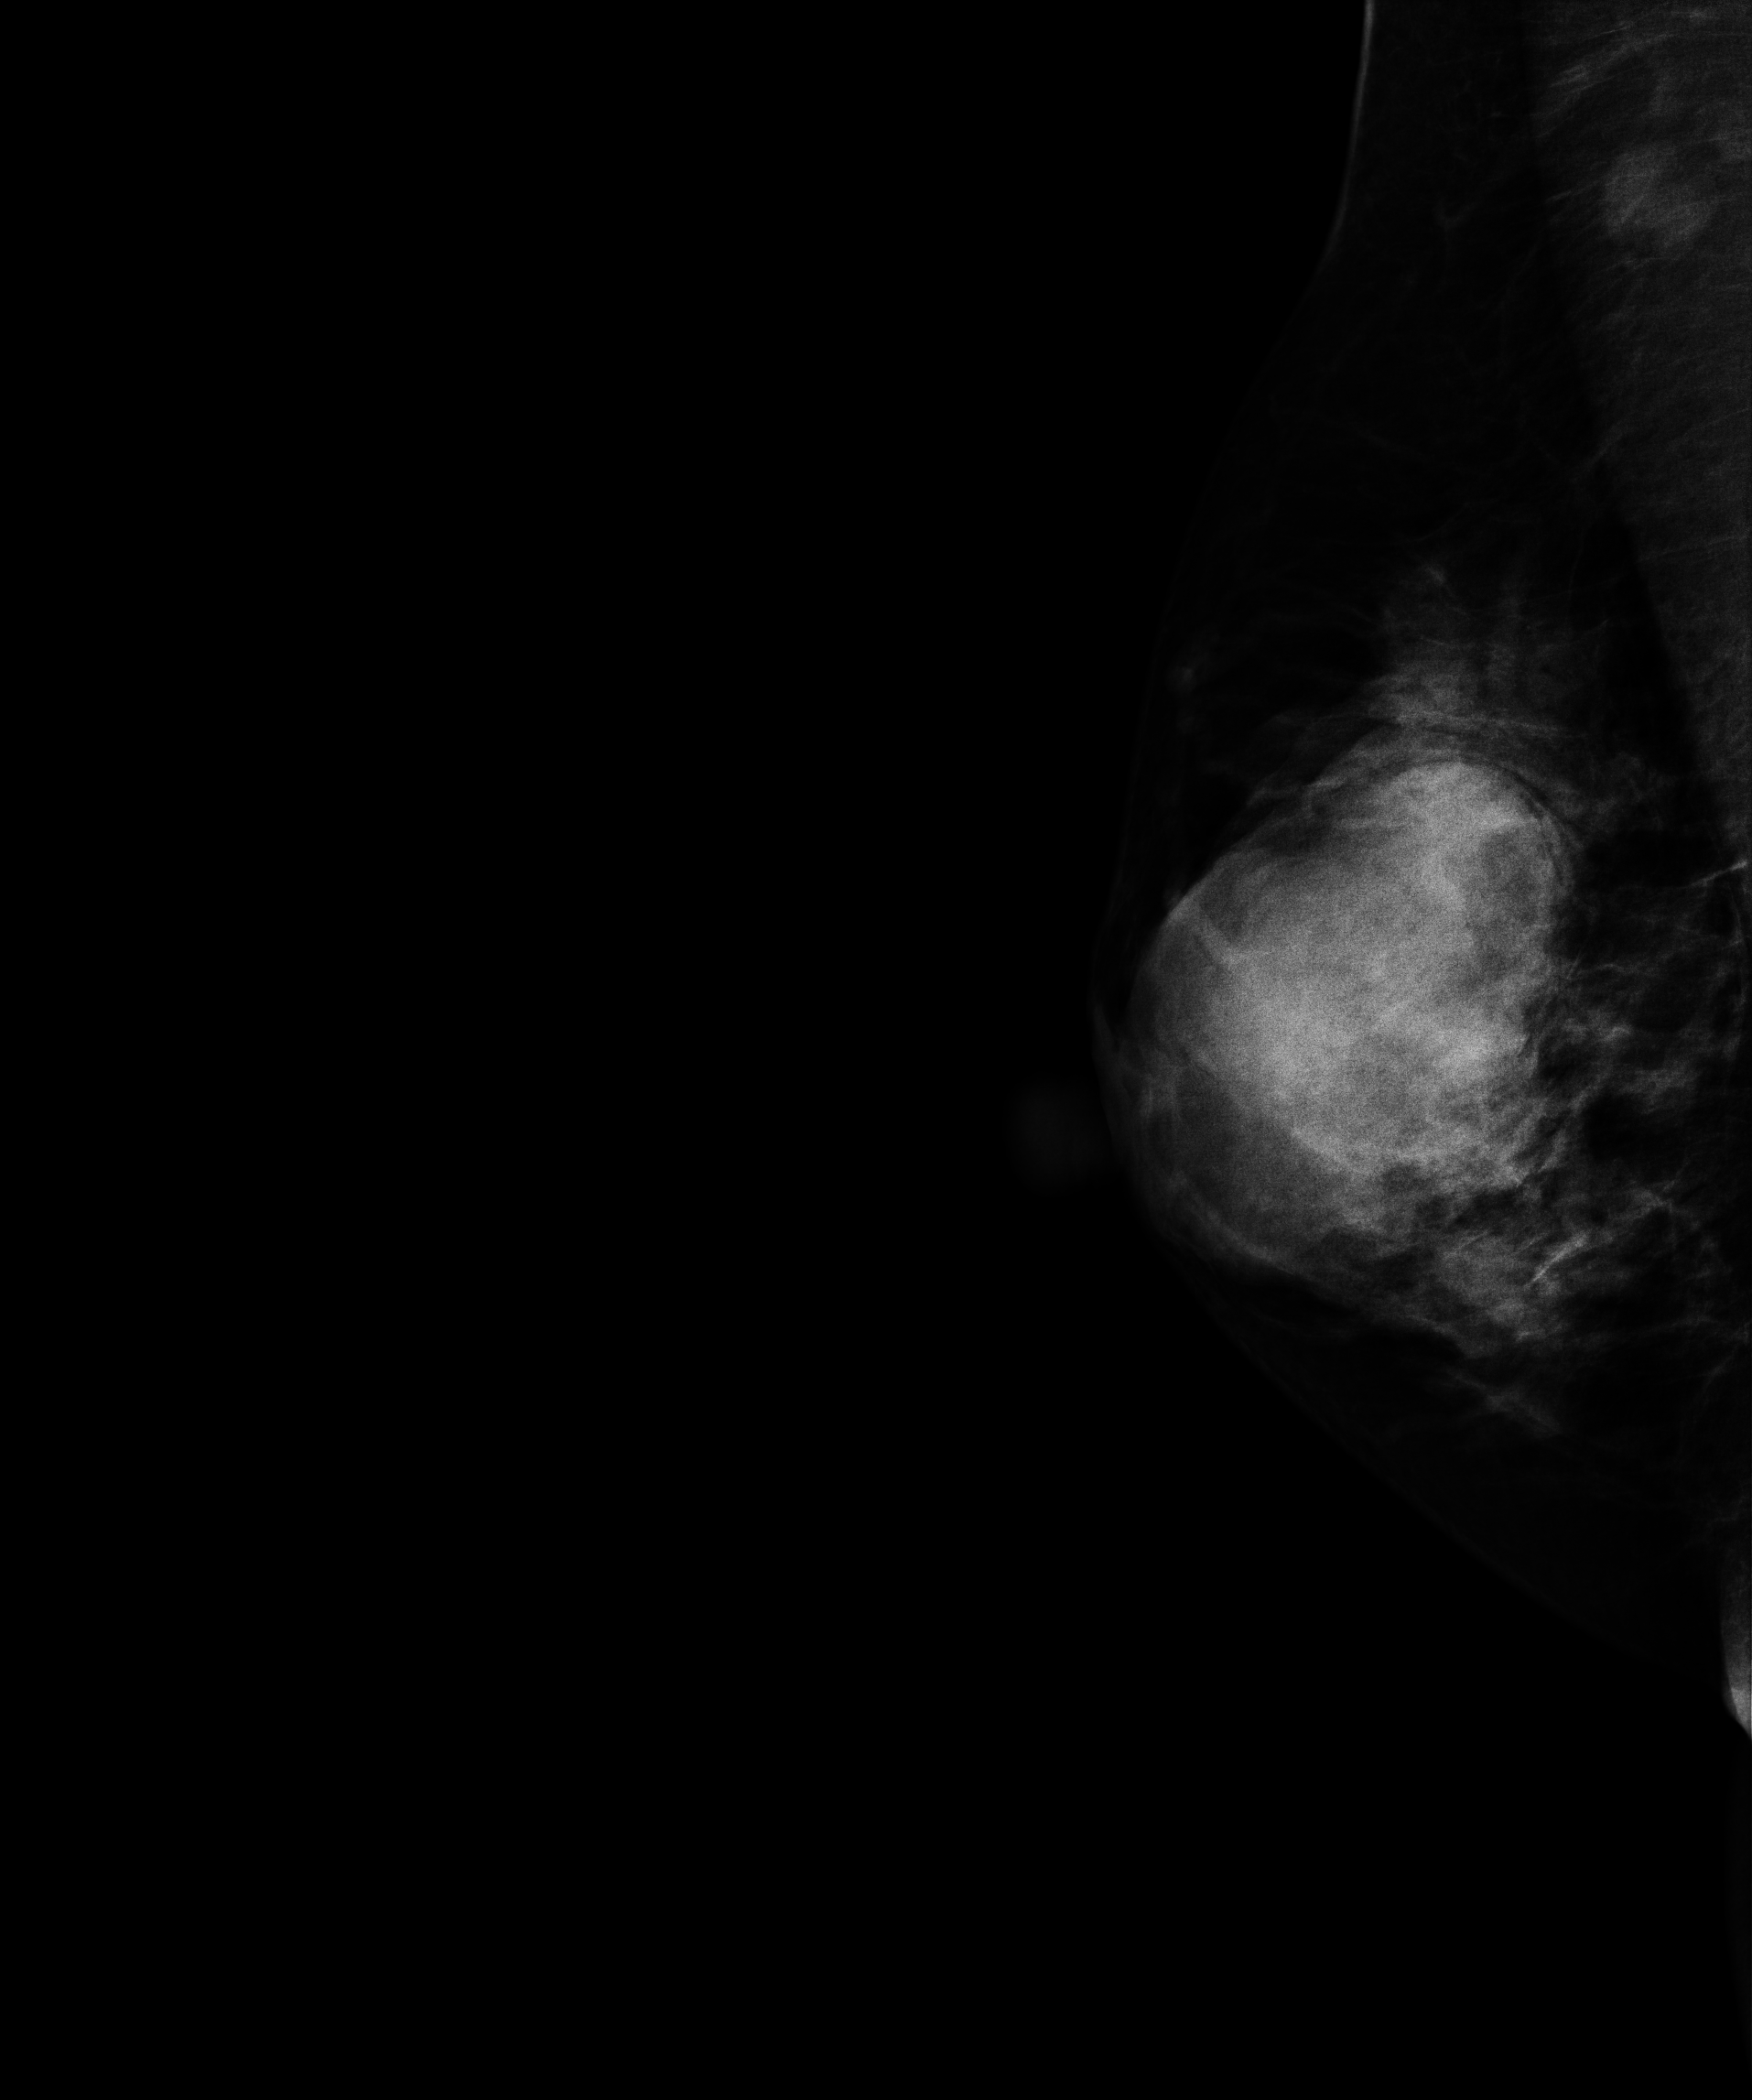
Digital mammography. Right breast, medio-lateral oblique projection. 38-year-old patient.
This breast has a mass, biopsy-confirmed benign.